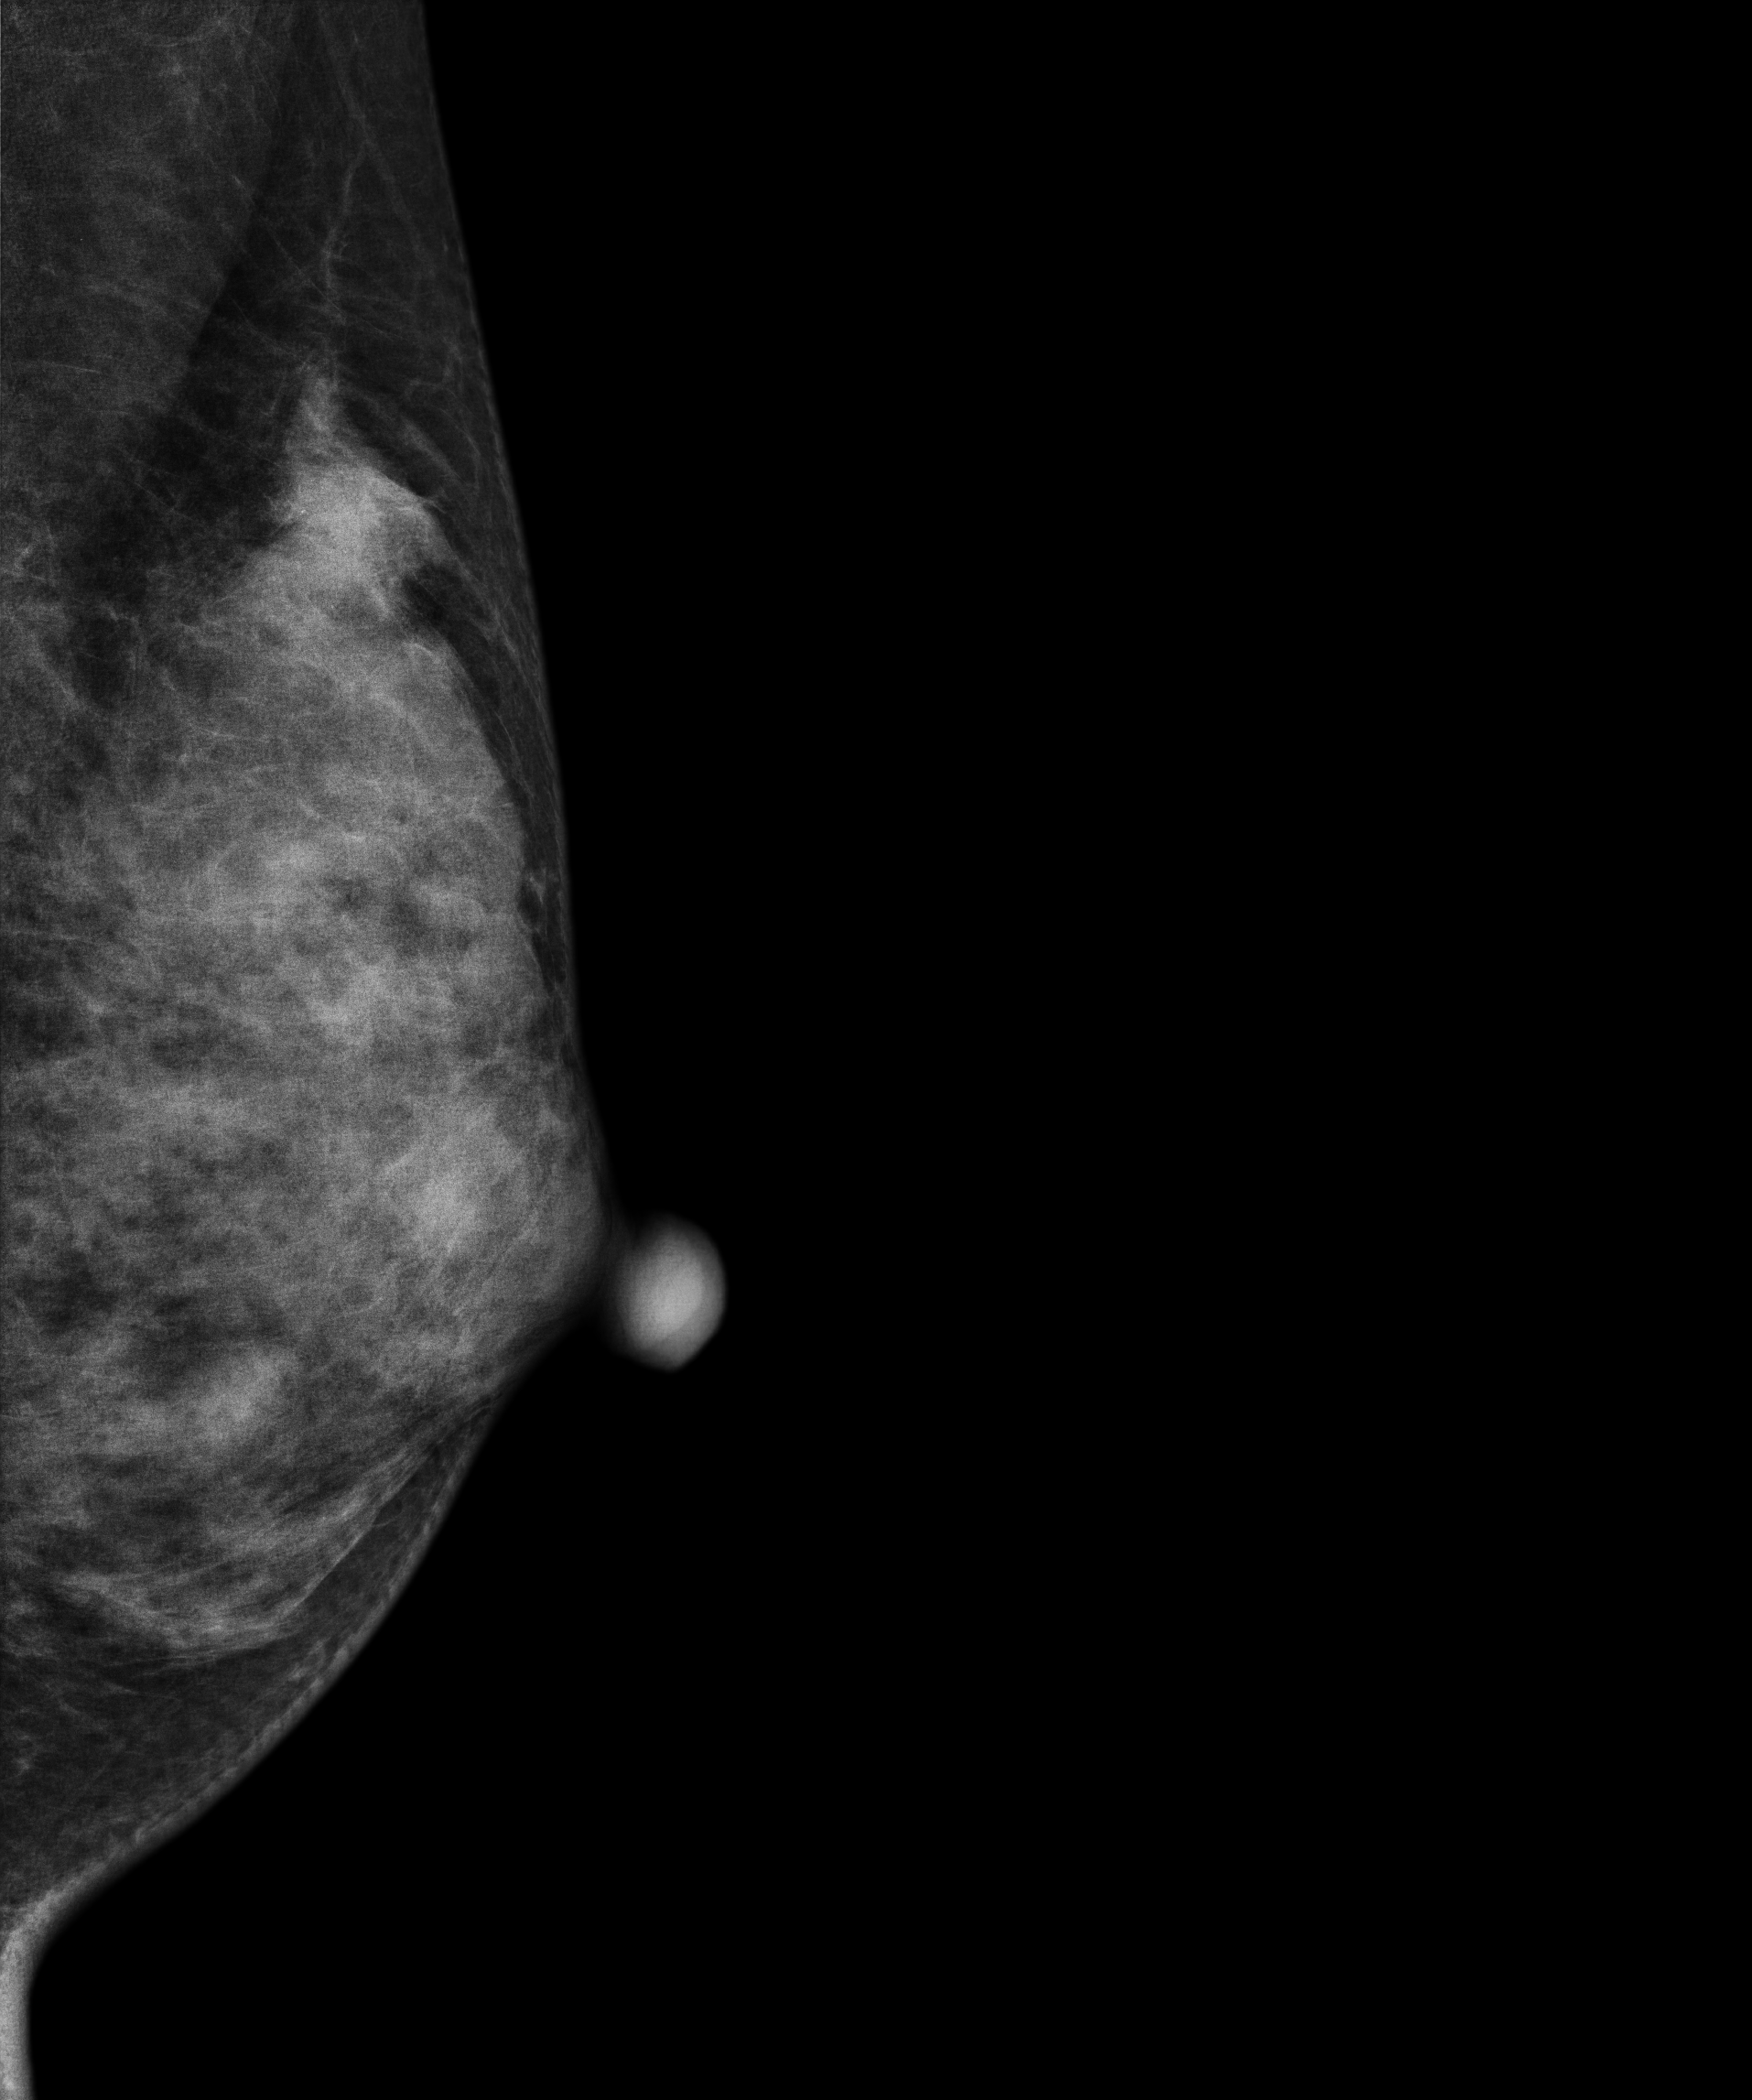
Mammogram — left medio-lateral oblique. 41-year-old patient.
This breast has a mass and calcifications, pathology-confirmed malignant.